Digital mammography. Right breast, MLO projection. Patient age 59.
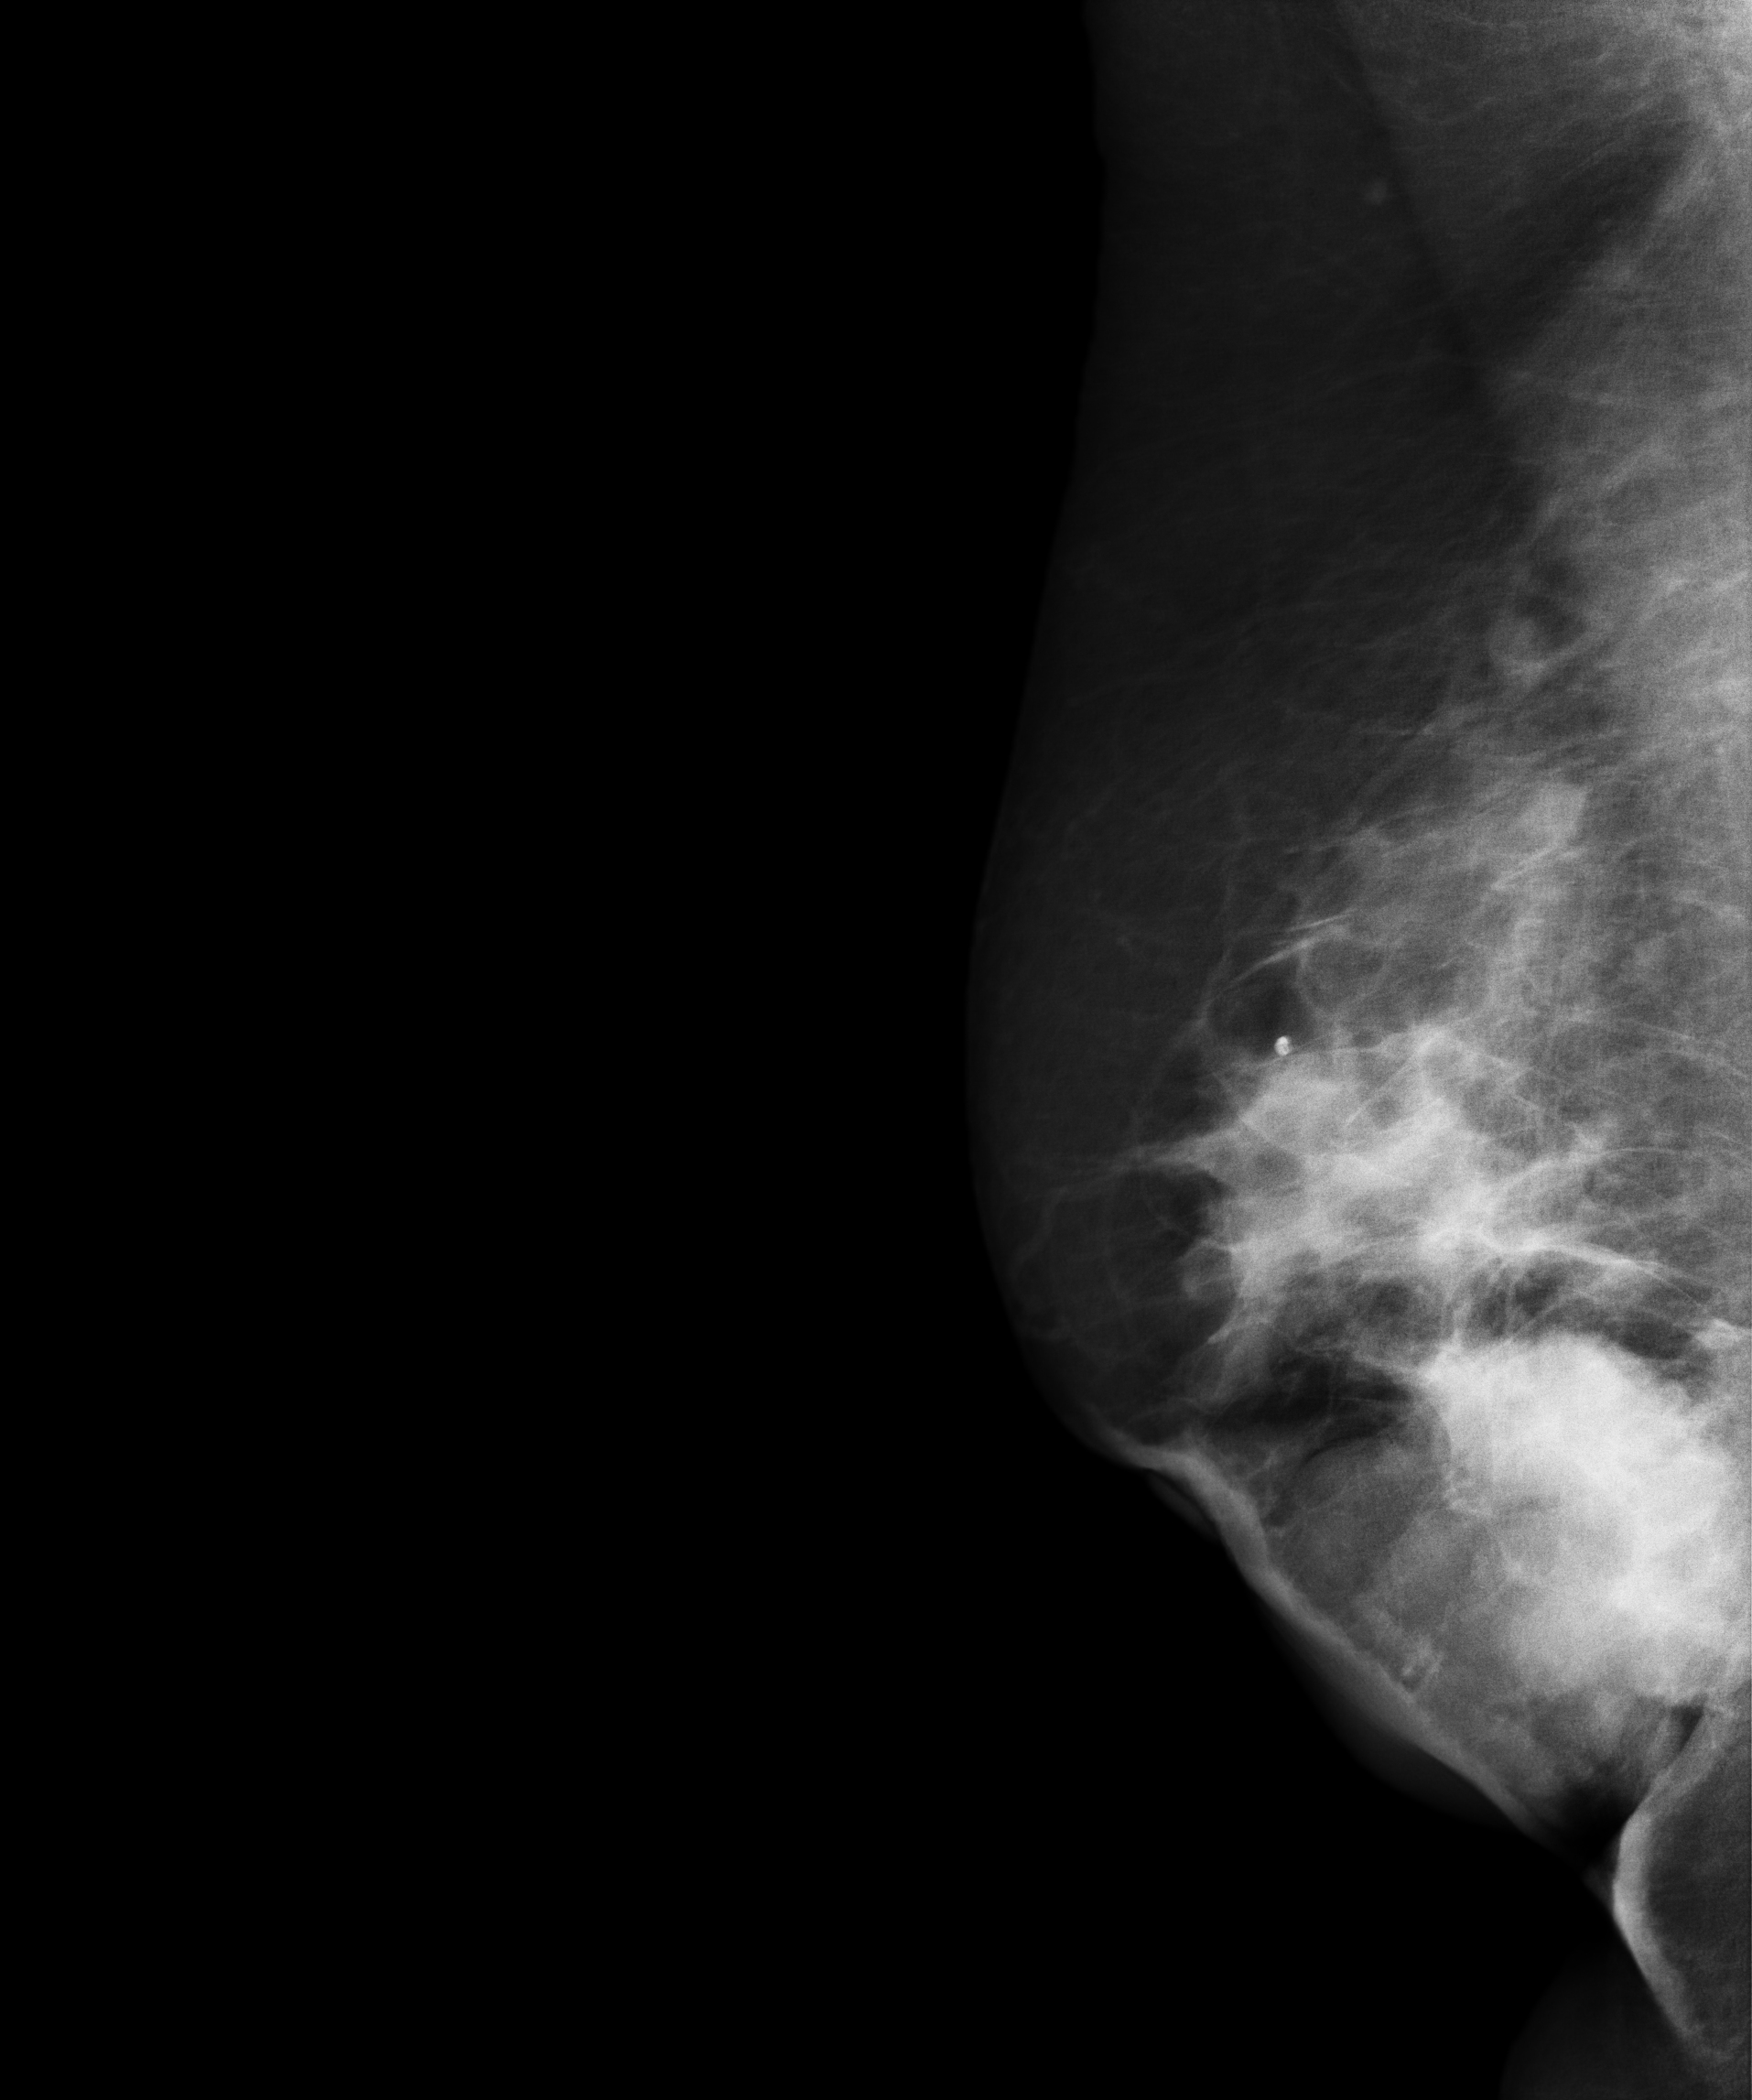
This breast has a mass, biopsy-confirmed malignant.